Left-breast mammogram, MLO. 36 y/o patient.
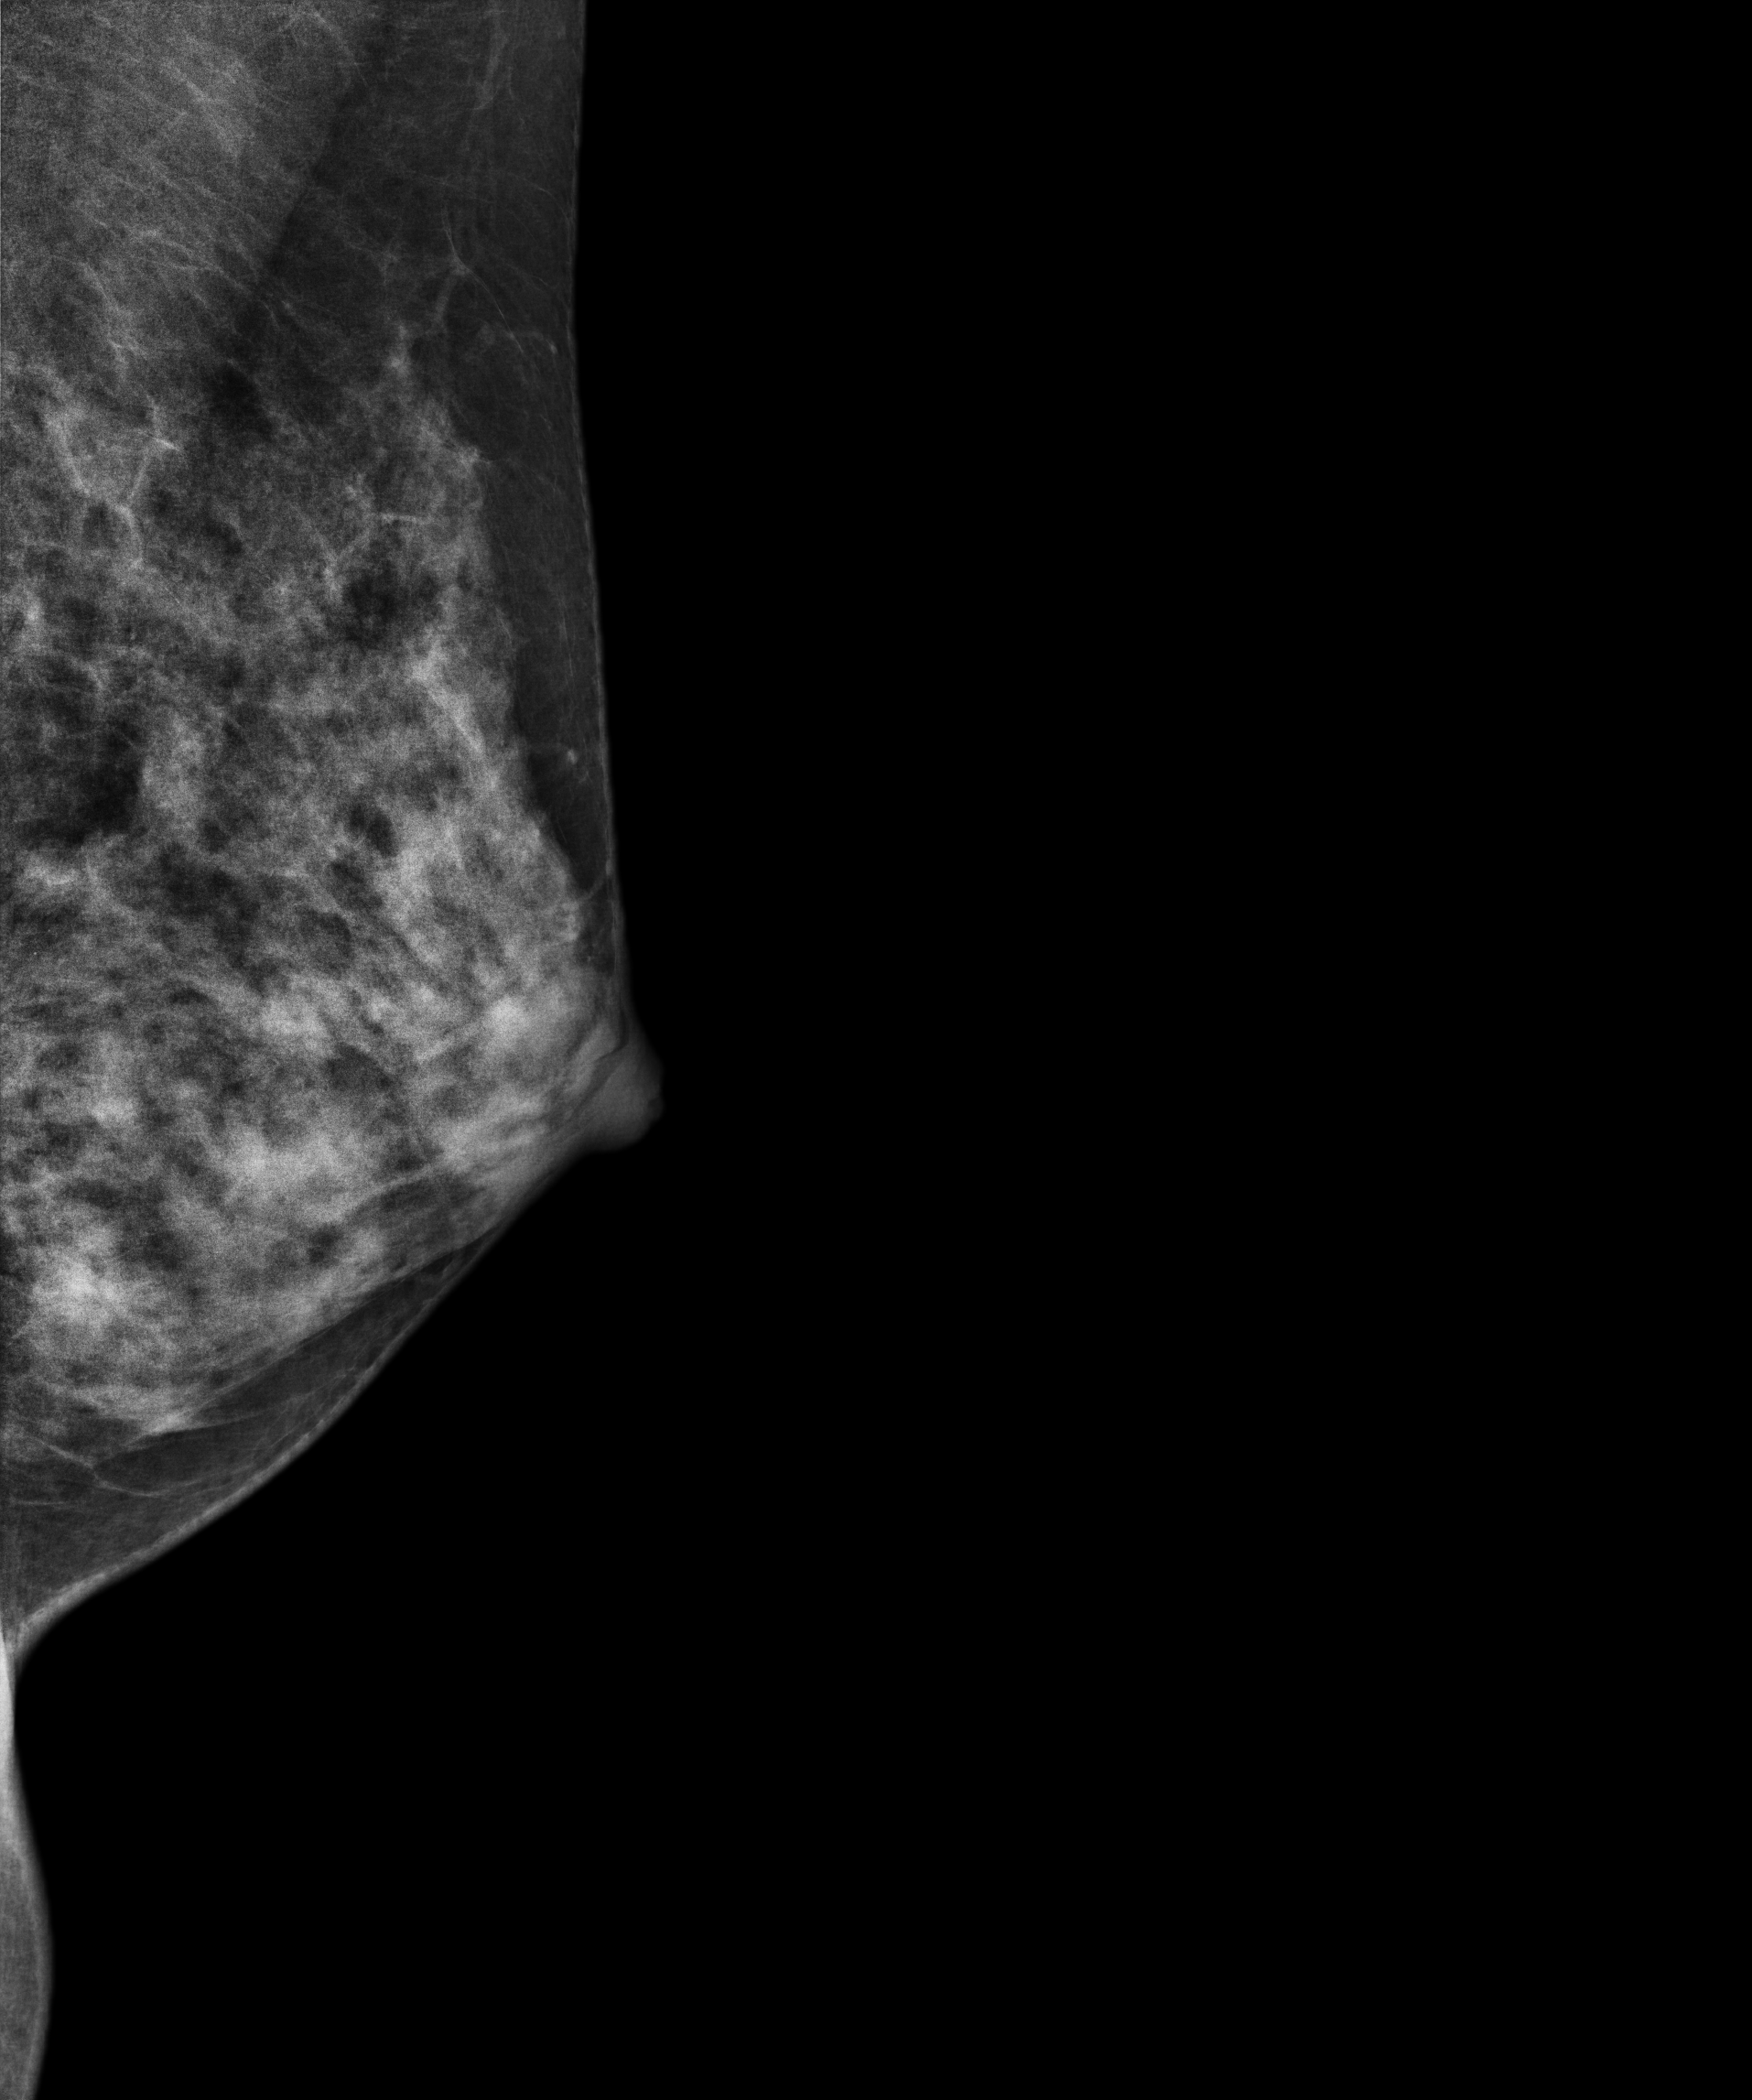
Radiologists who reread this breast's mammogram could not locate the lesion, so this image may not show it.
This breast has a mass, biopsy-proven benign.